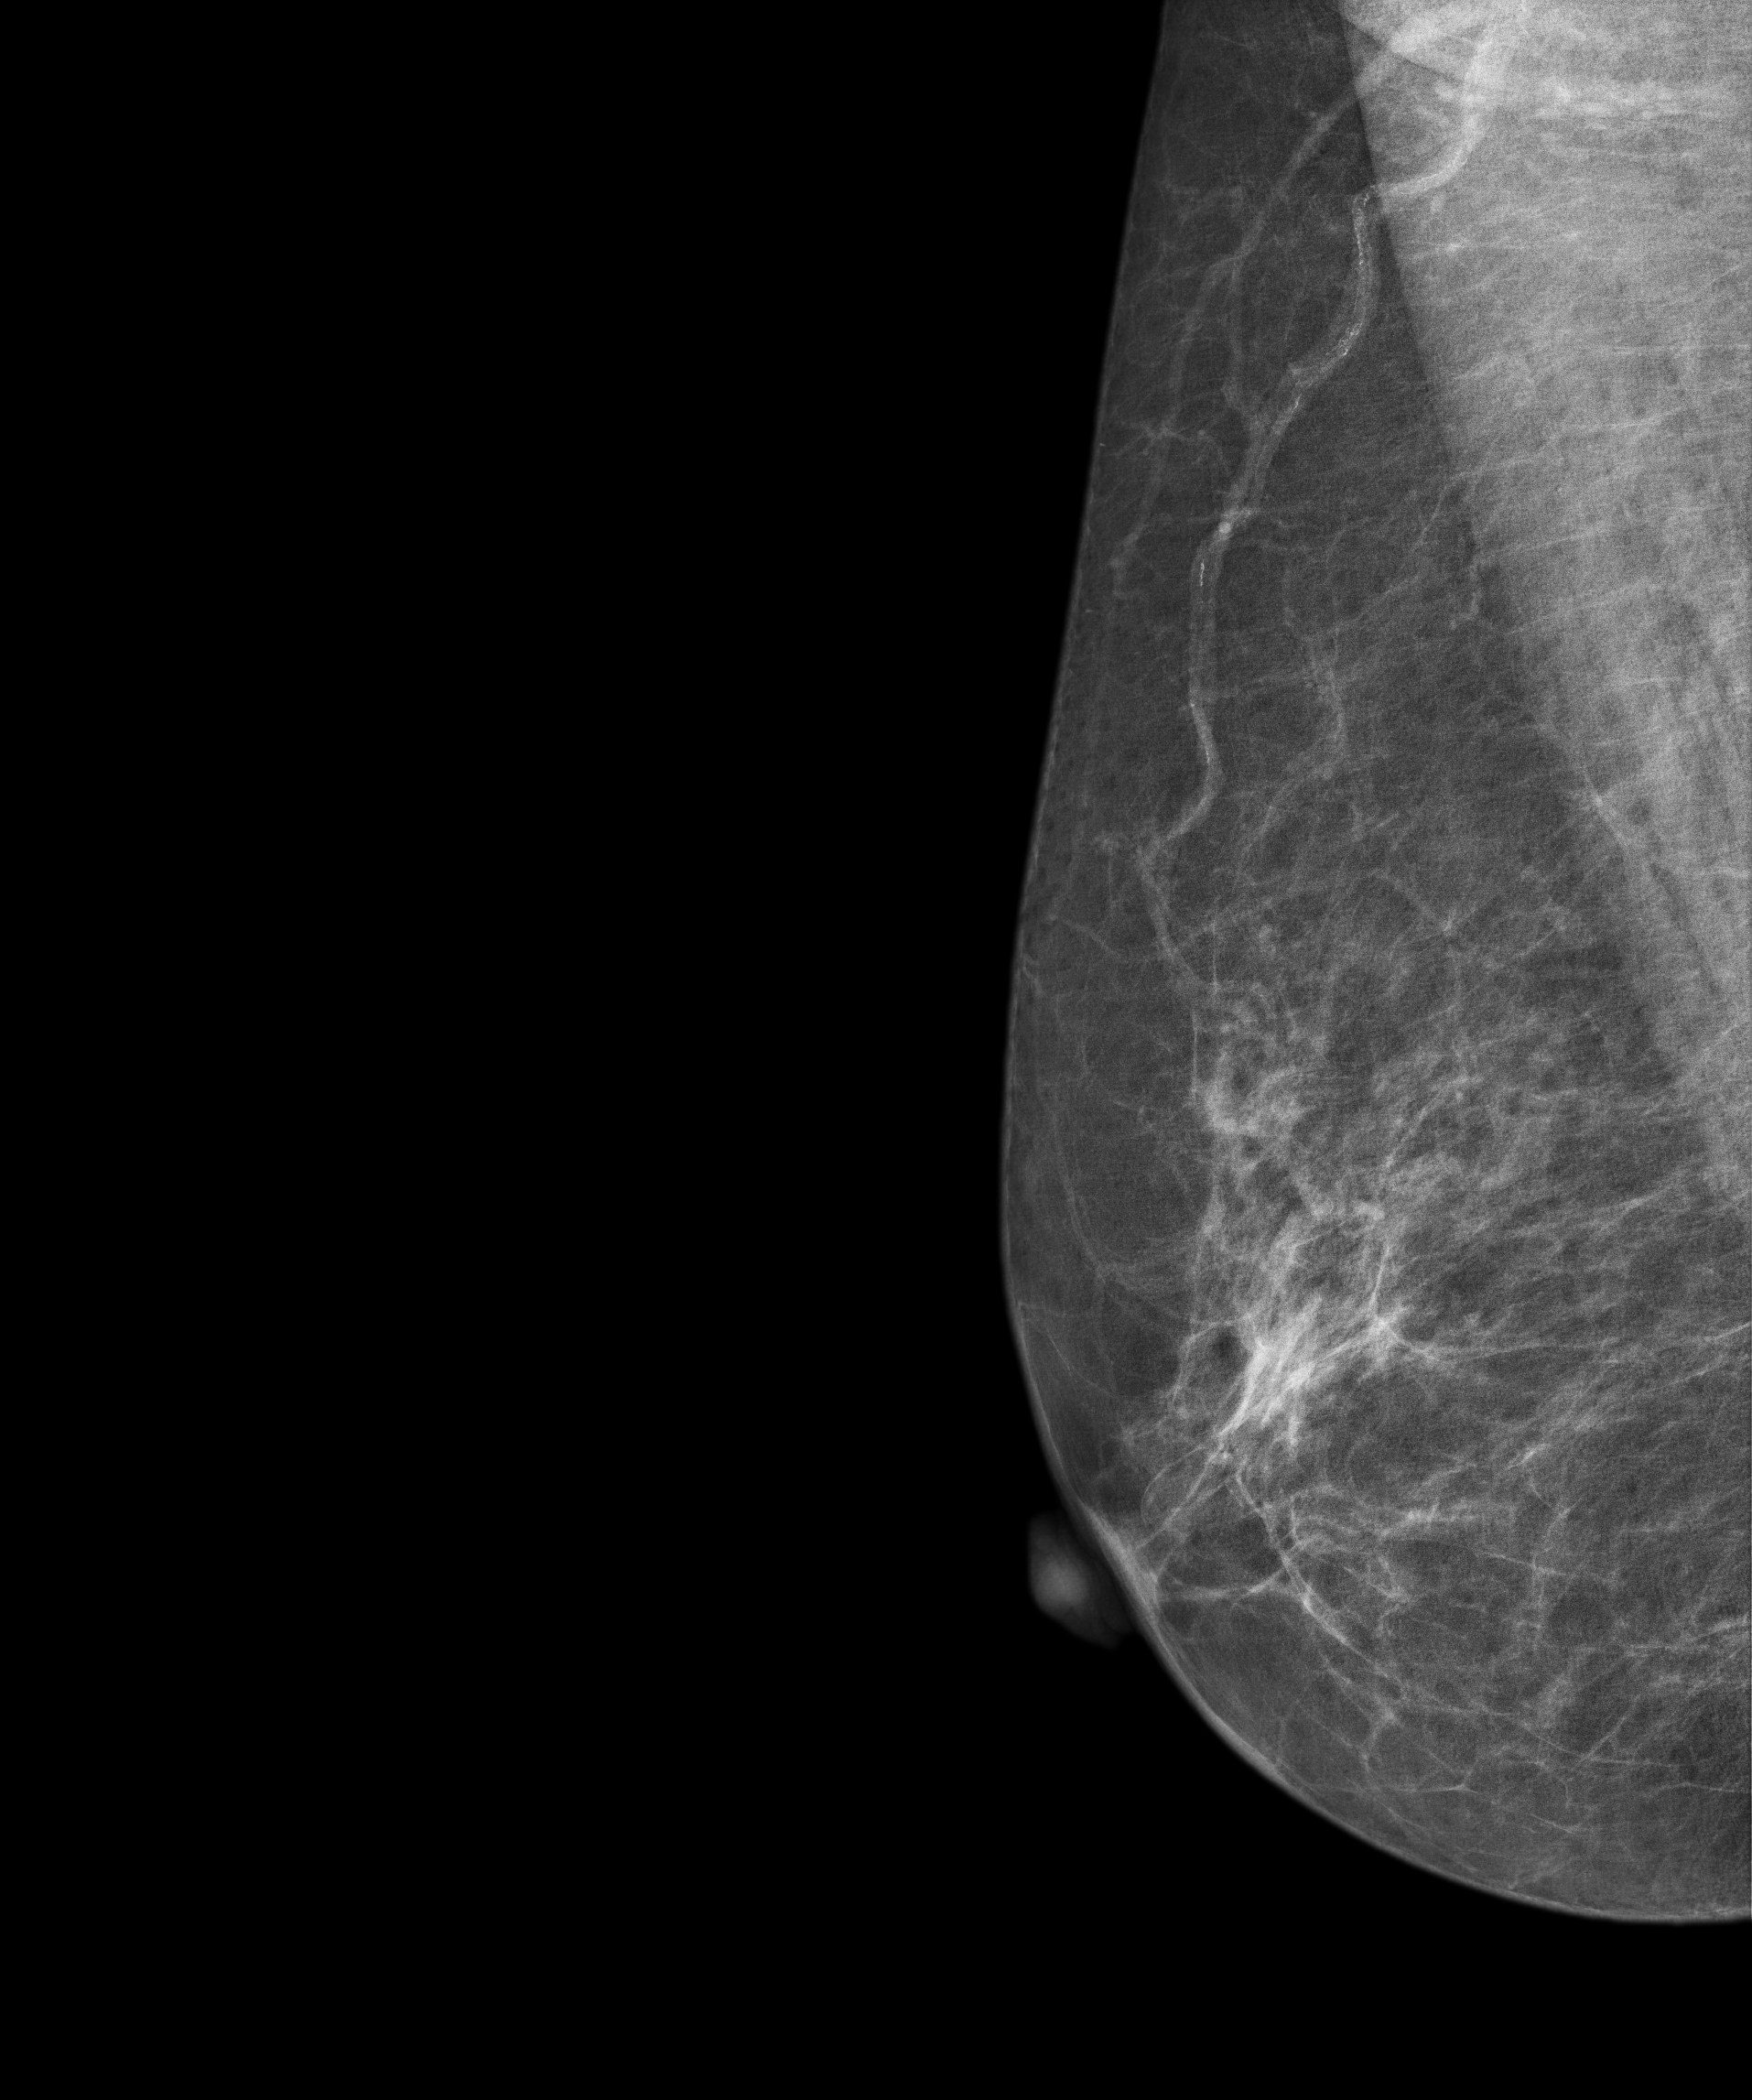
Mammogram — right MLO. 58-year-old patient.
Contralateral breast — no documented abnormality on this side.